Digital mammography. Right breast, CC projection. Patient age 48.
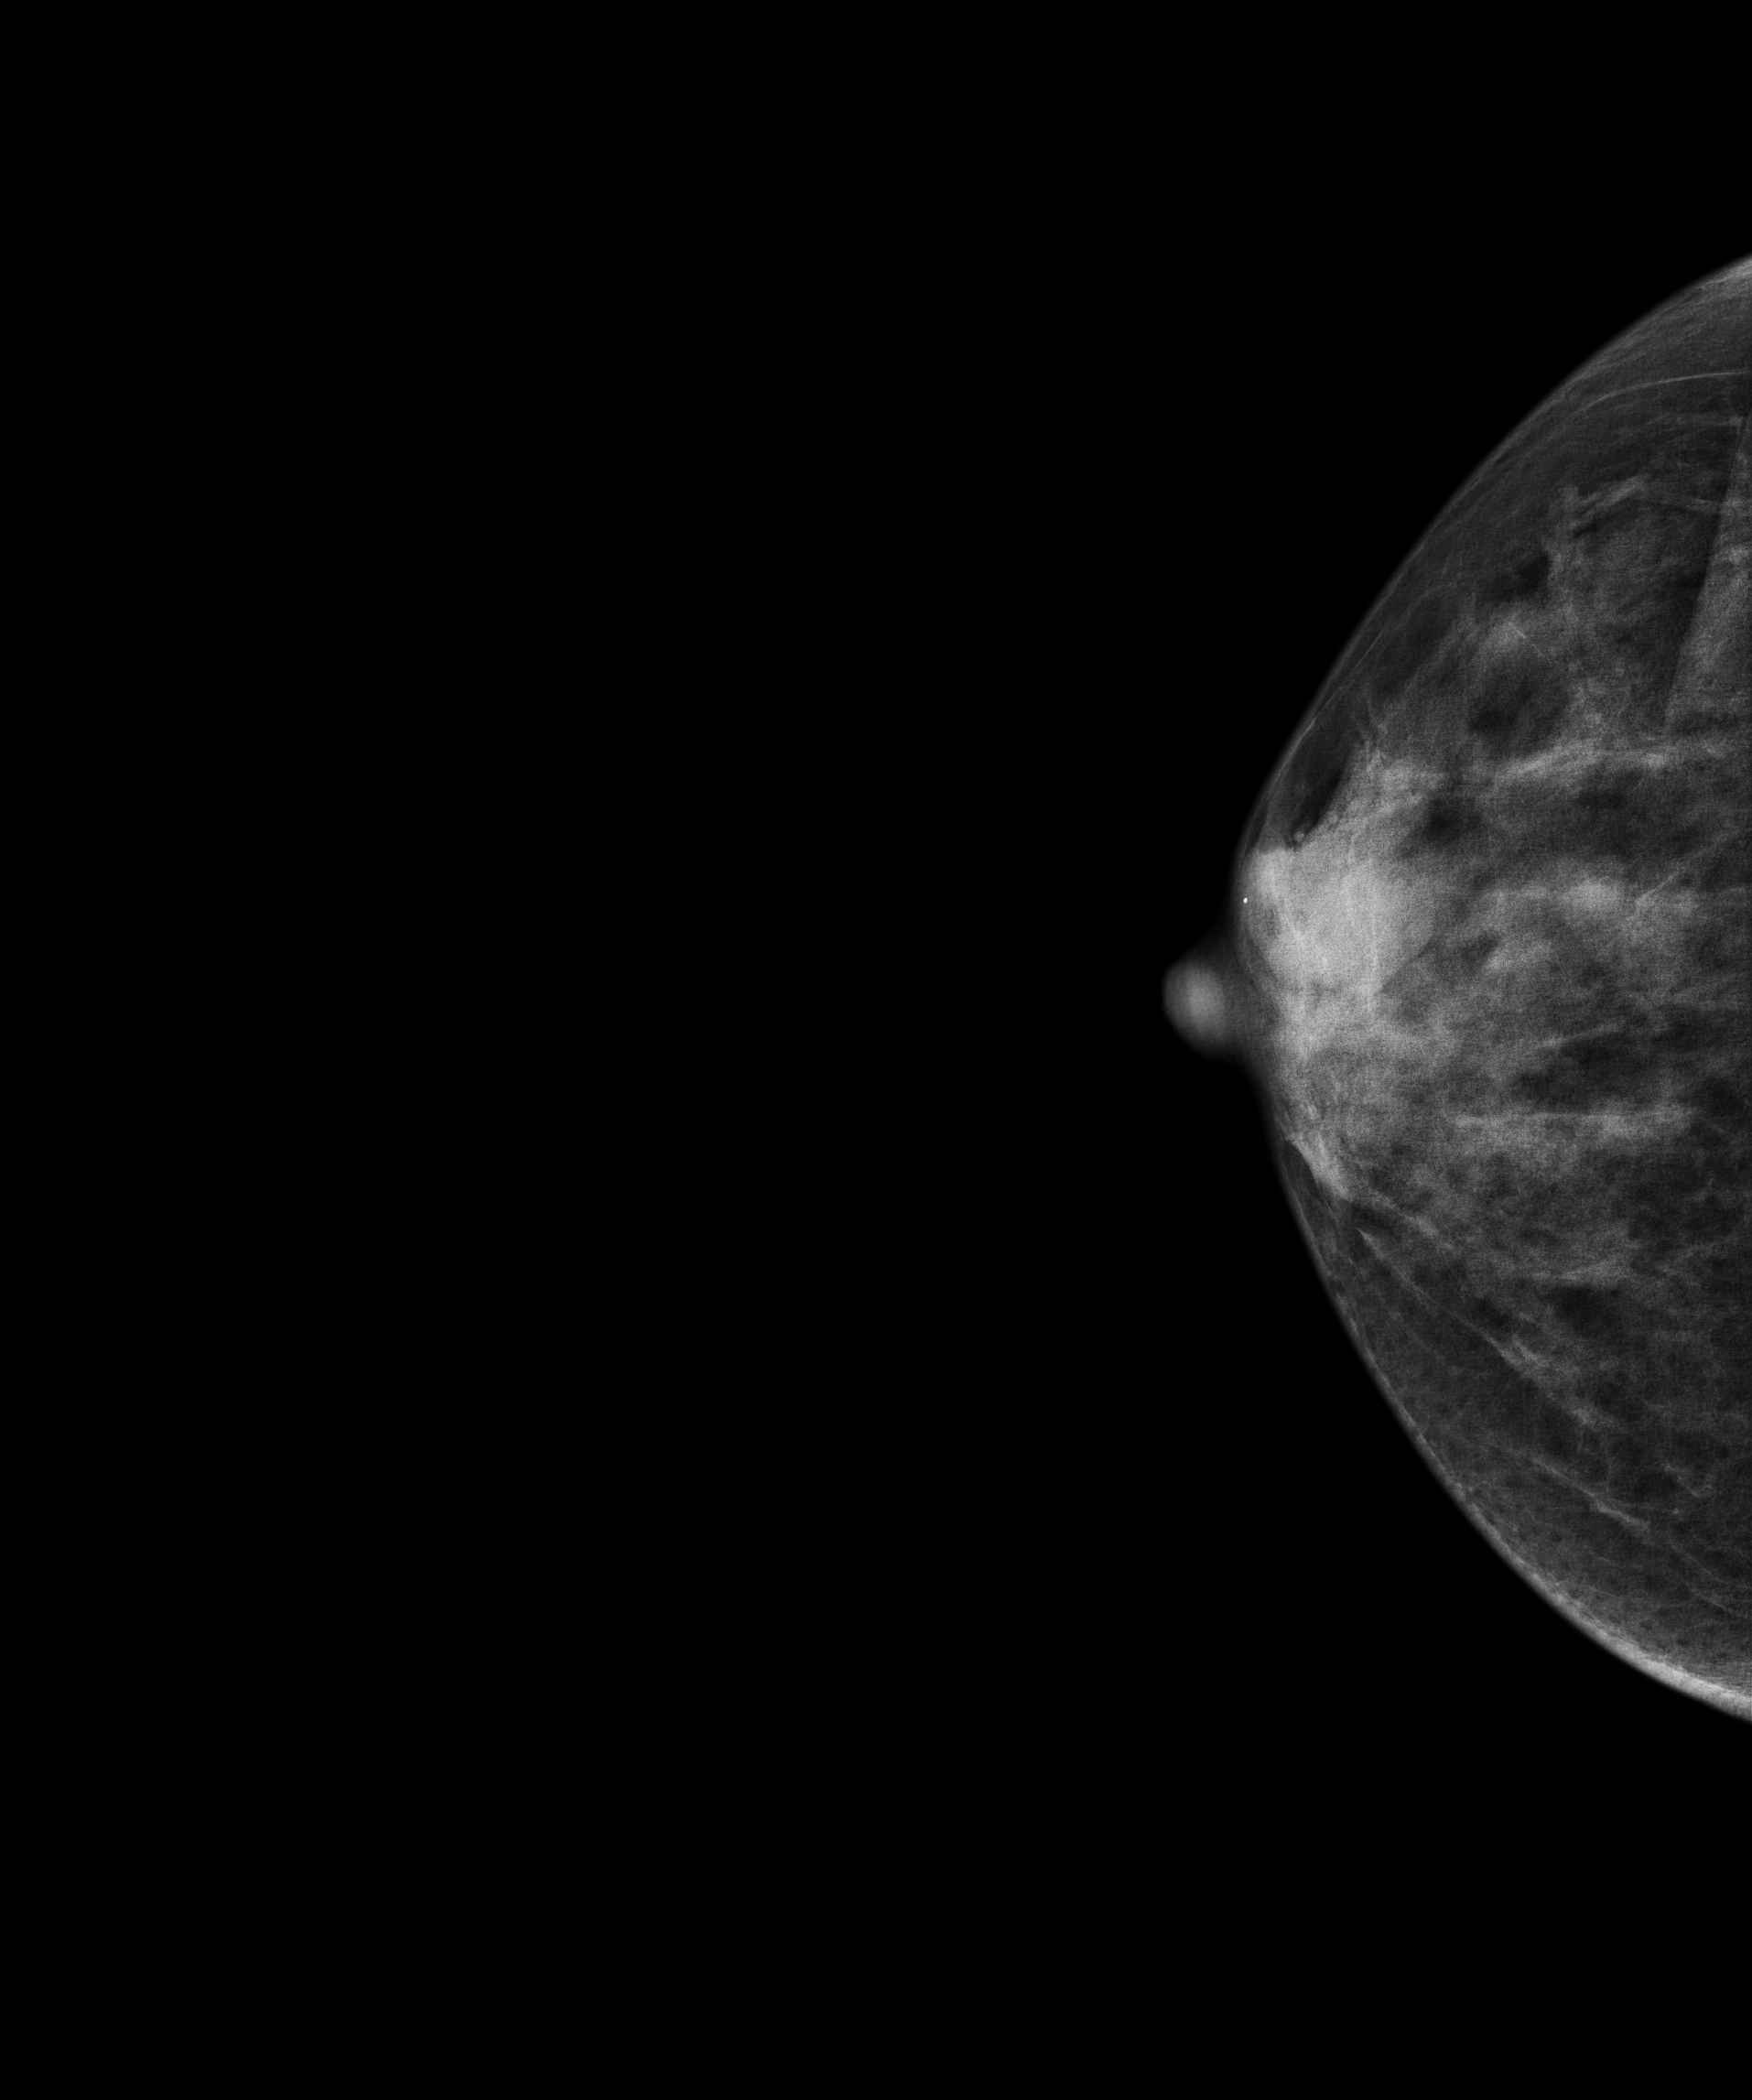
This breast has a mass, biopsy-proven benign.